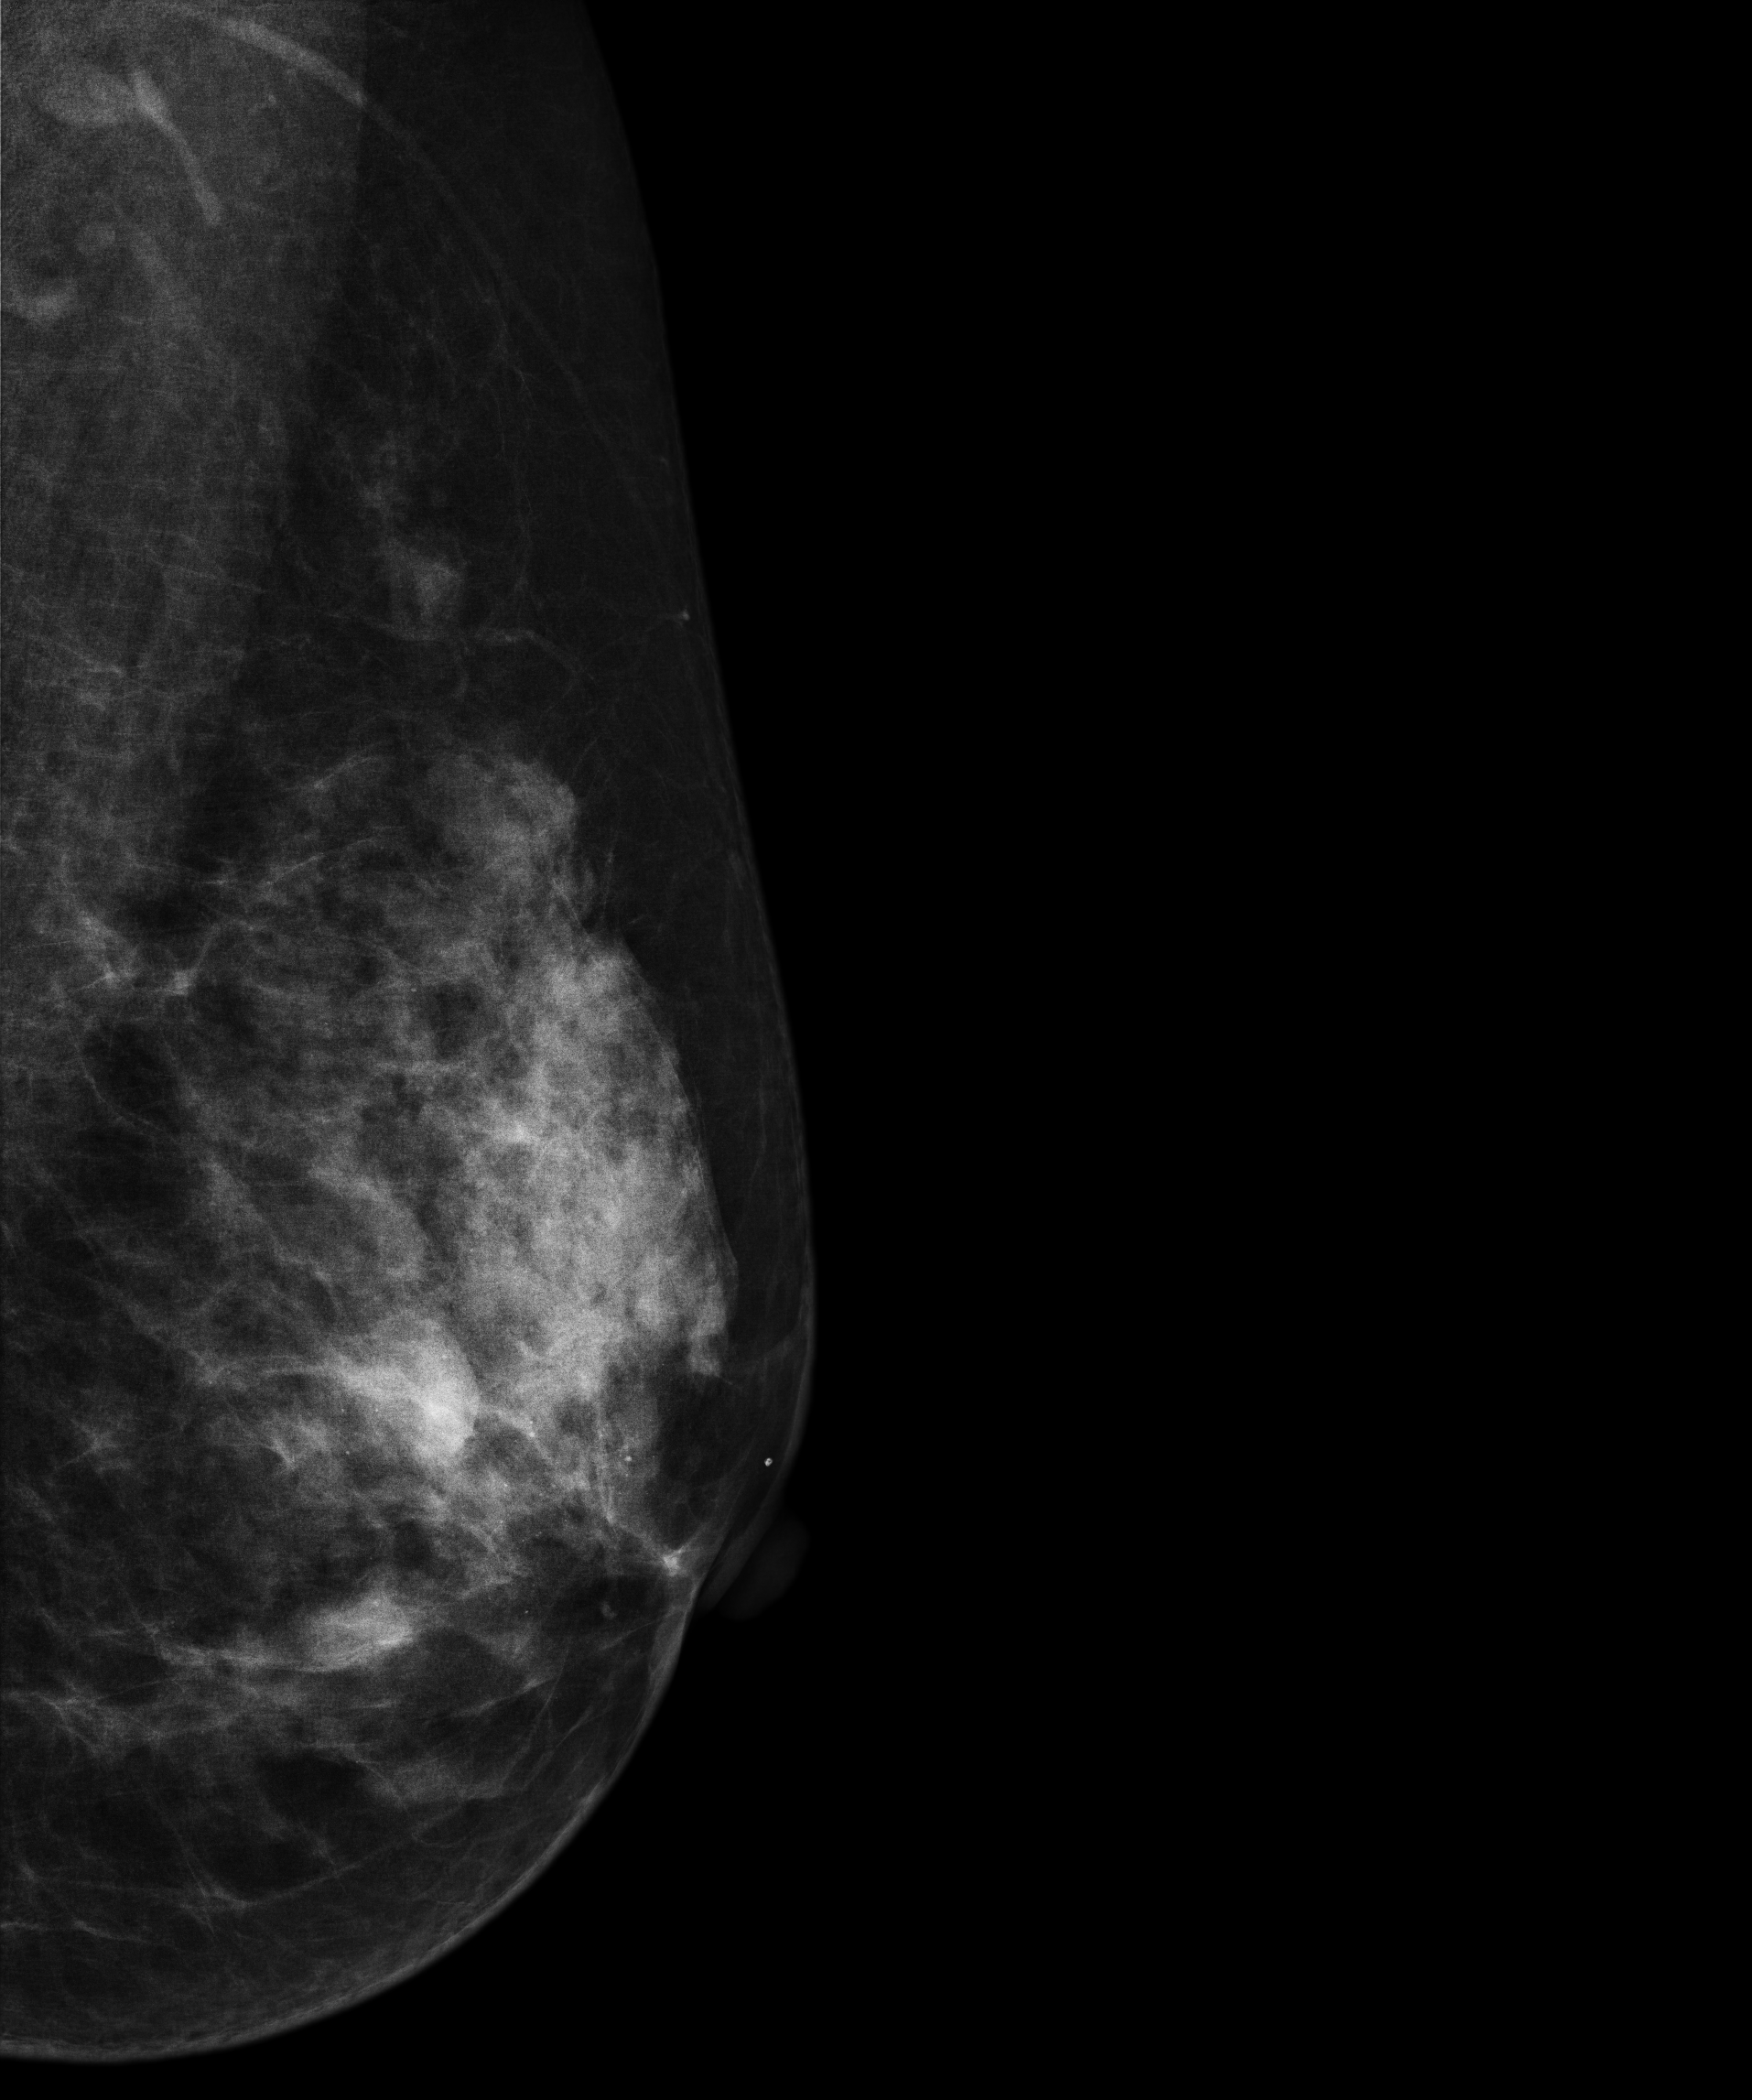
Left-breast mammogram, medio-lateral oblique. 58-year-old patient.
This breast has a mass and calcifications, biopsy-confirmed benign.